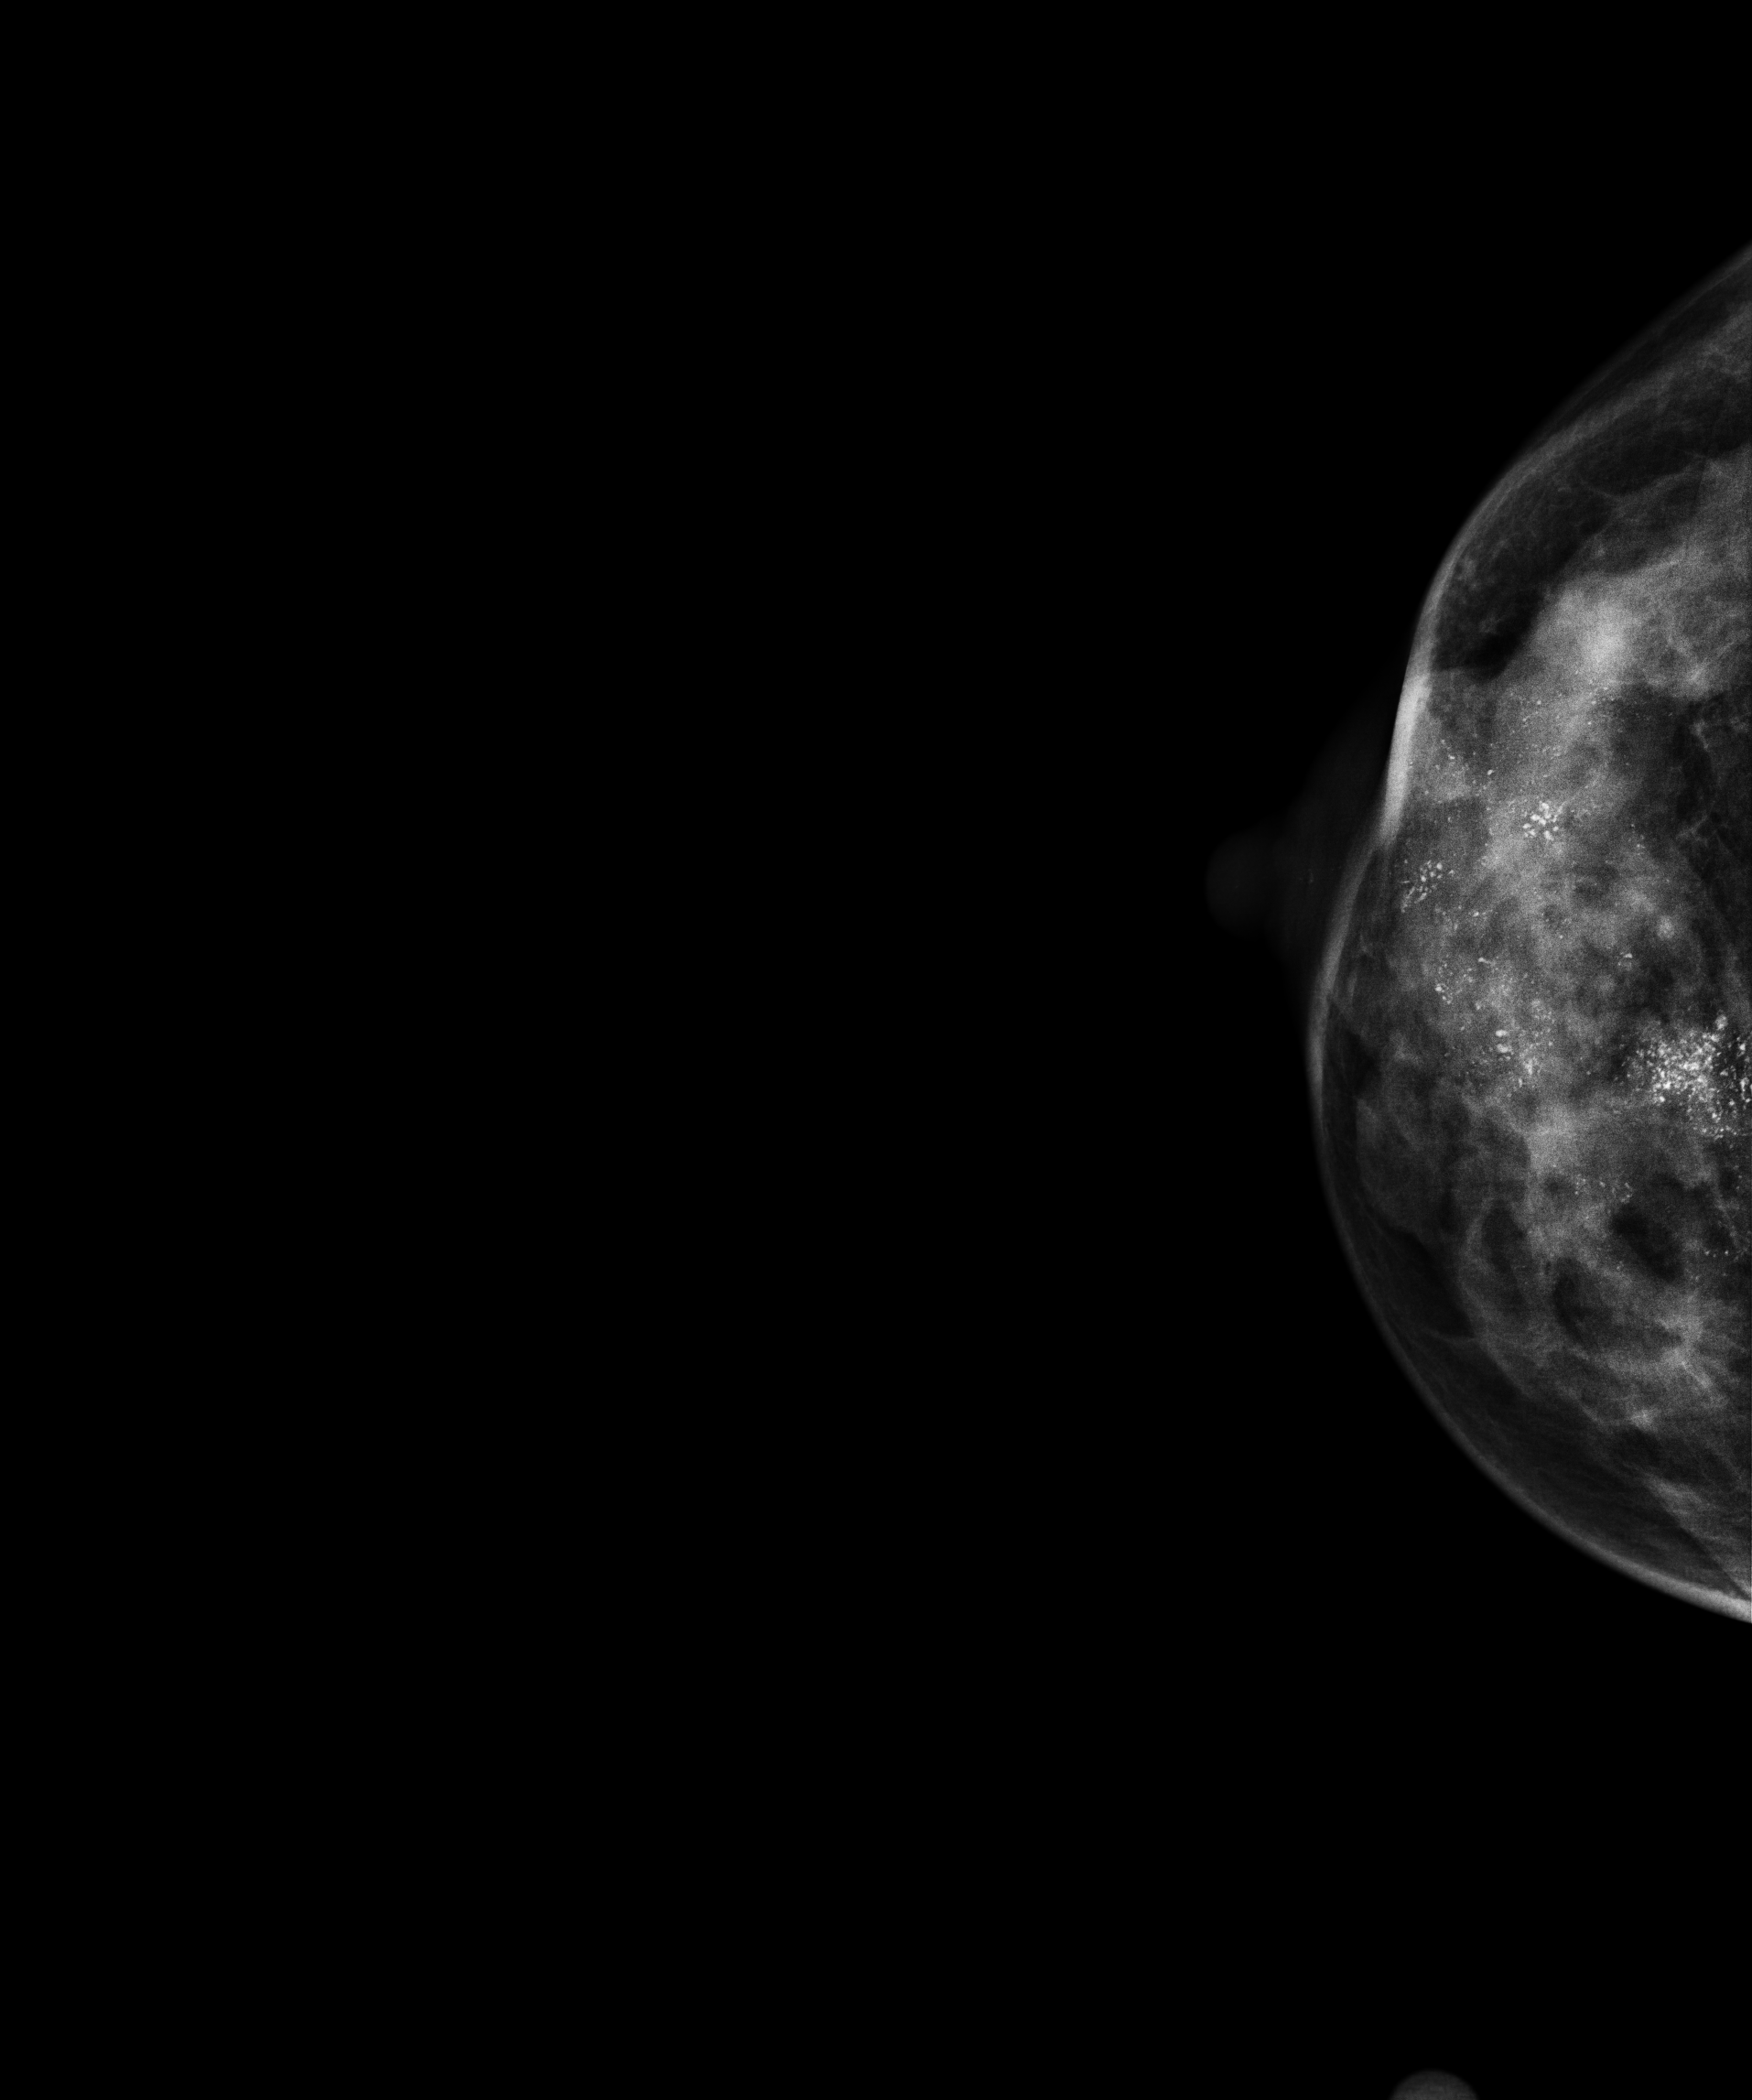
Cranio-caudal mammogram of the right breast. Patient age 39.
This breast has a mass and calcifications, biopsy-confirmed malignant.